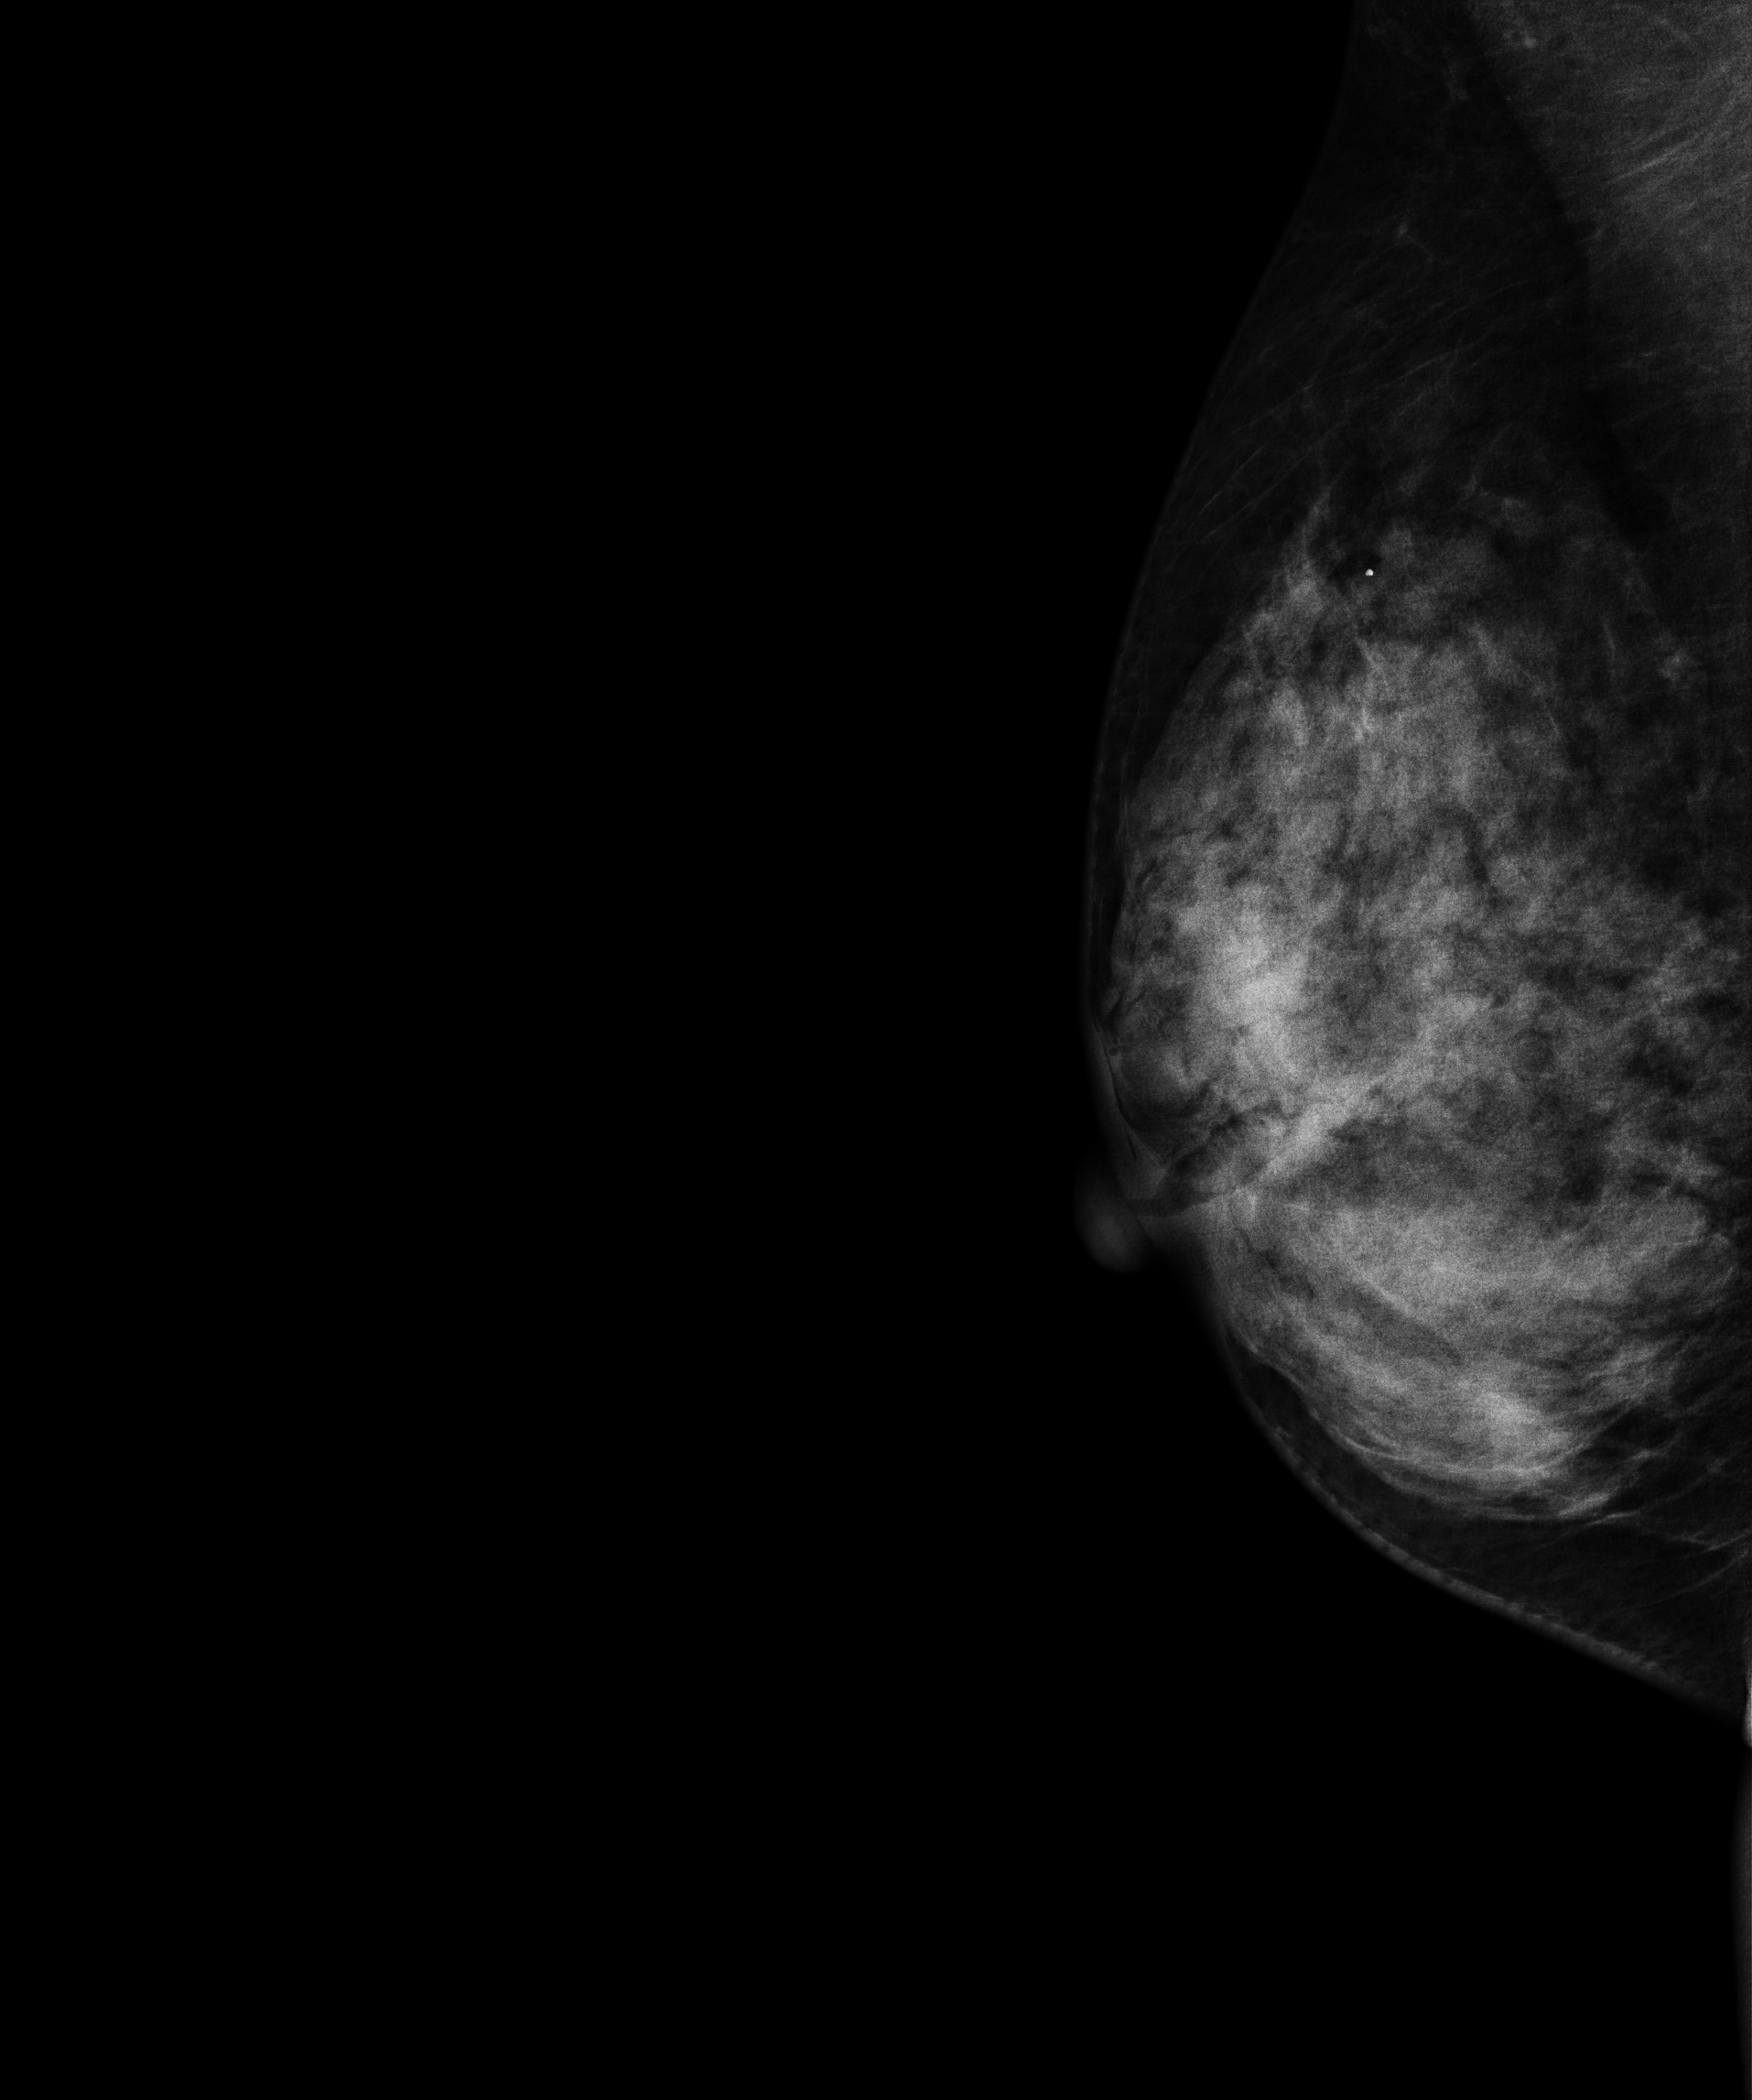
Medio-lateral oblique mammogram of the right breast. Patient age 37.
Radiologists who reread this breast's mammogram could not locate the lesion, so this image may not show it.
This breast has a mass, histologically confirmed benign.